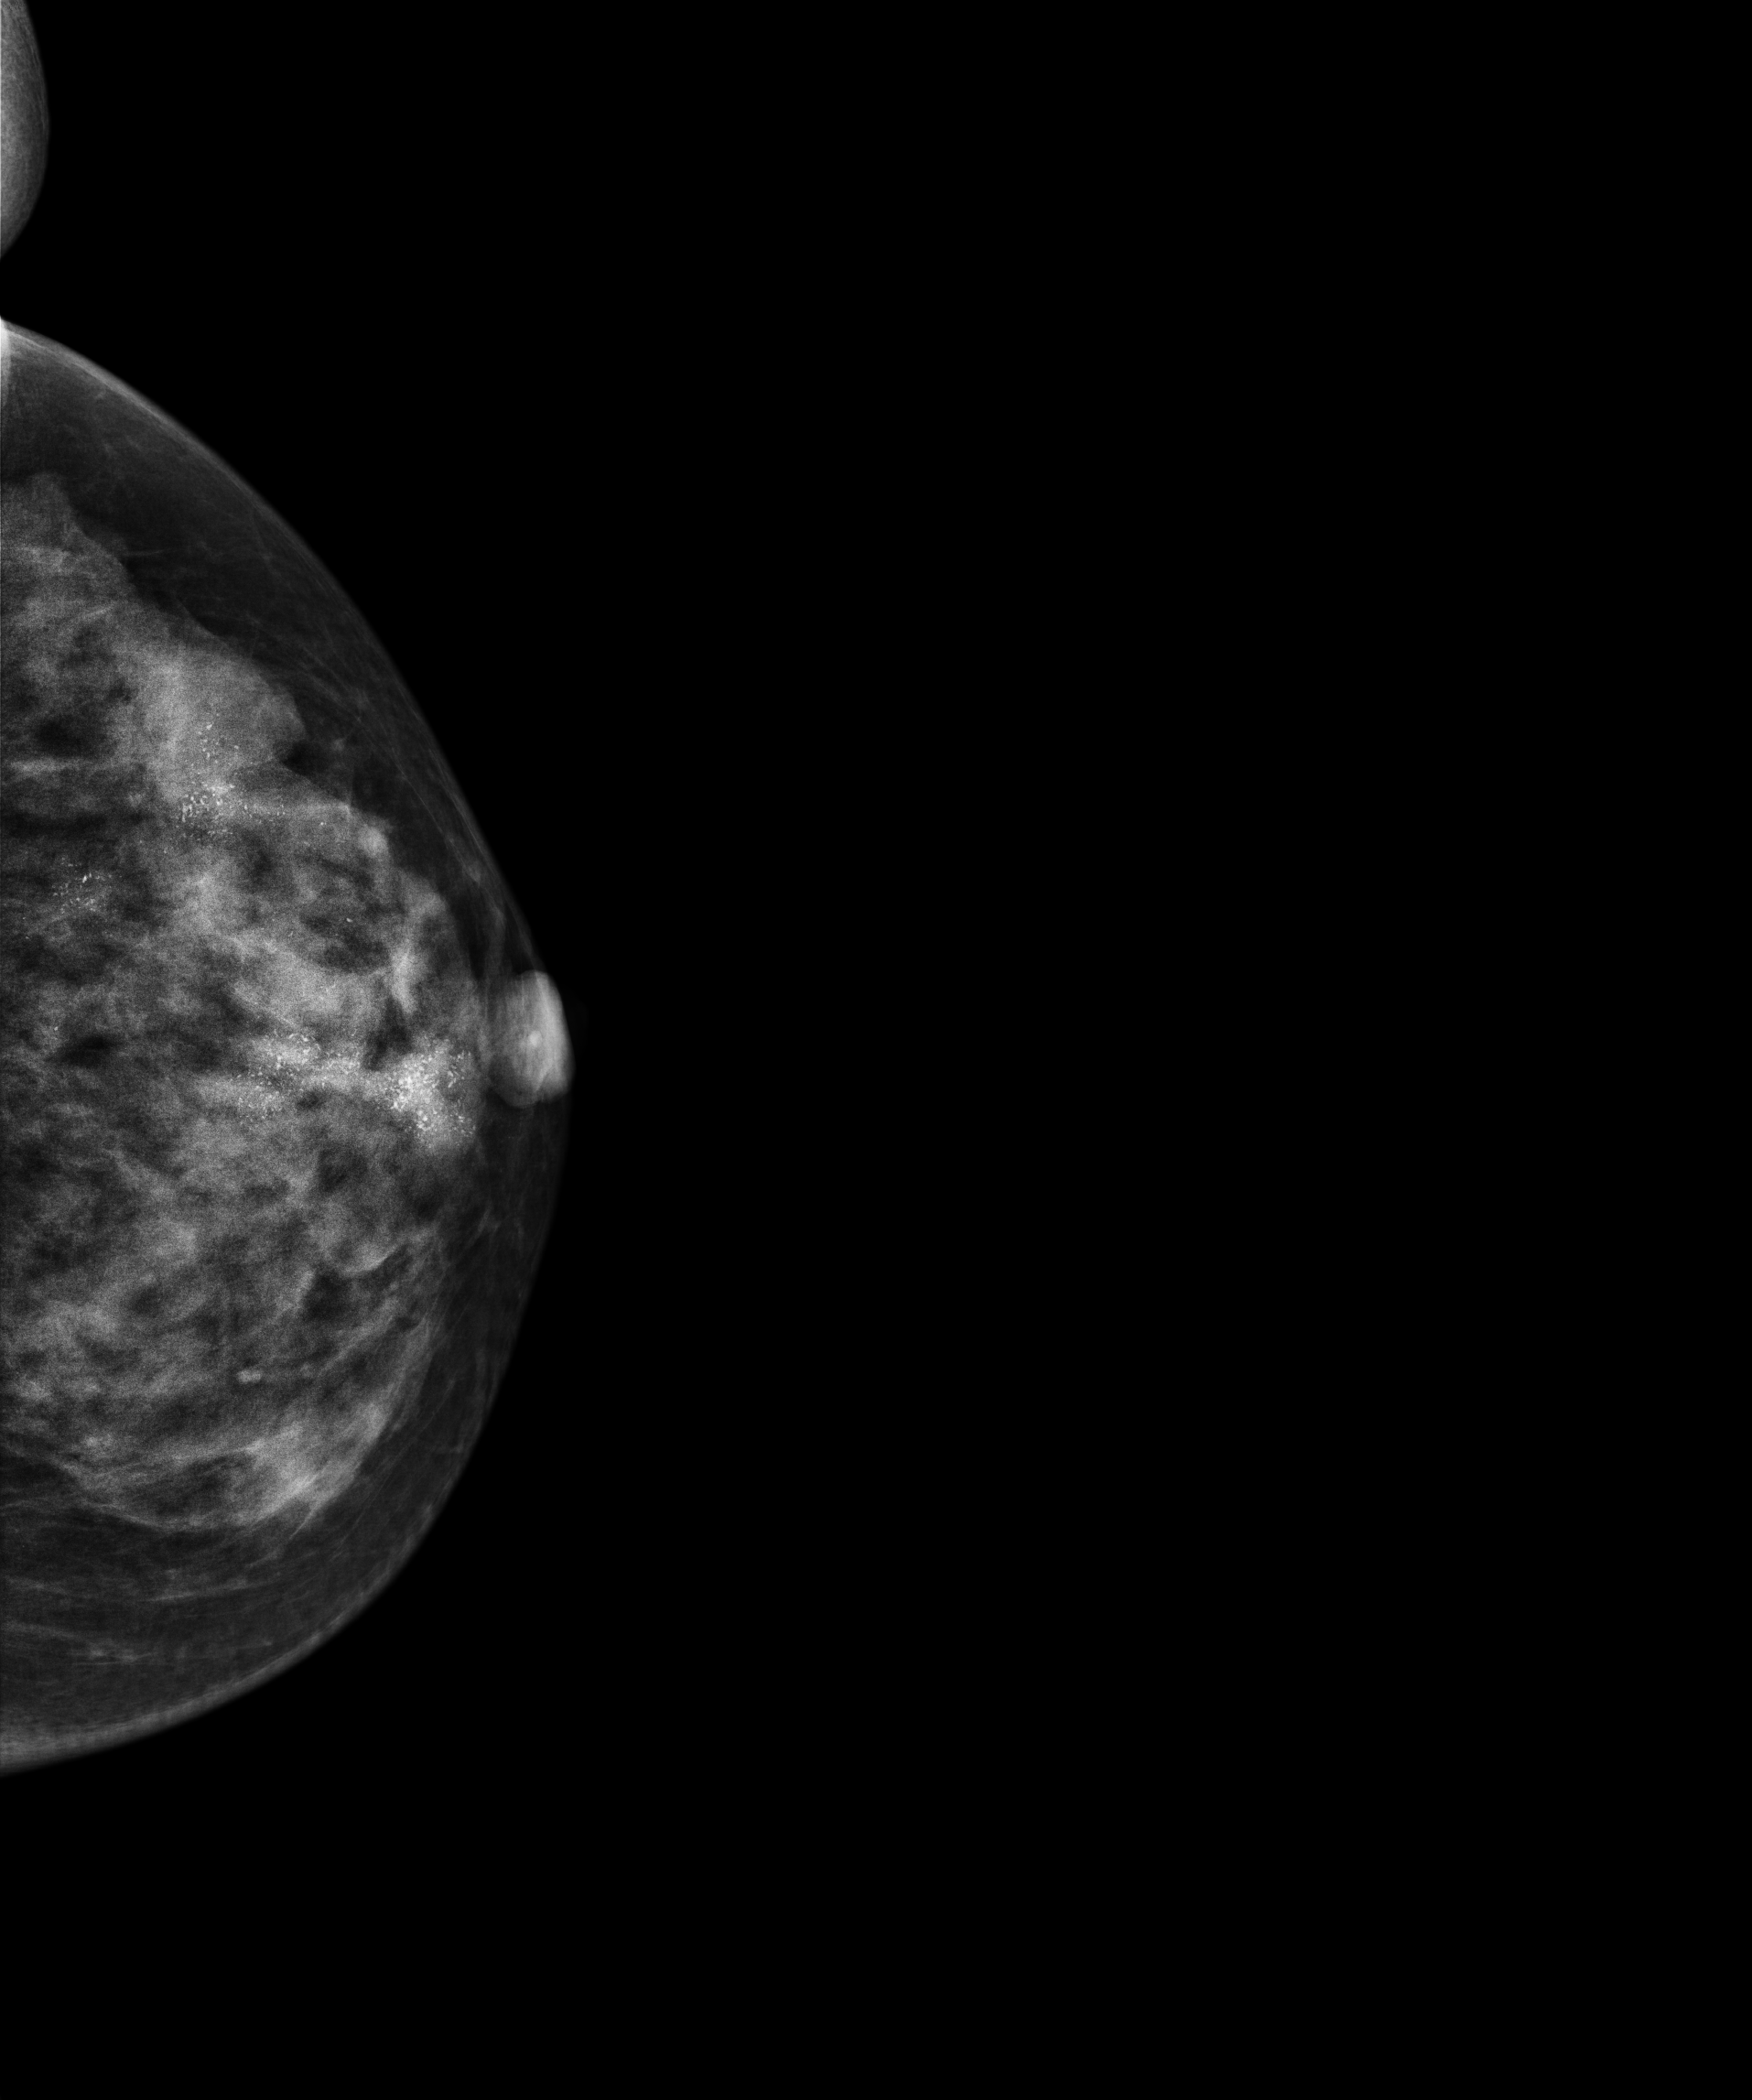
Mammogram, left breast, CC view. Patient age 48.
This breast has a mass and calcifications, pathology-confirmed malignant.